Right-breast mammogram, CC. 66-year-old patient.
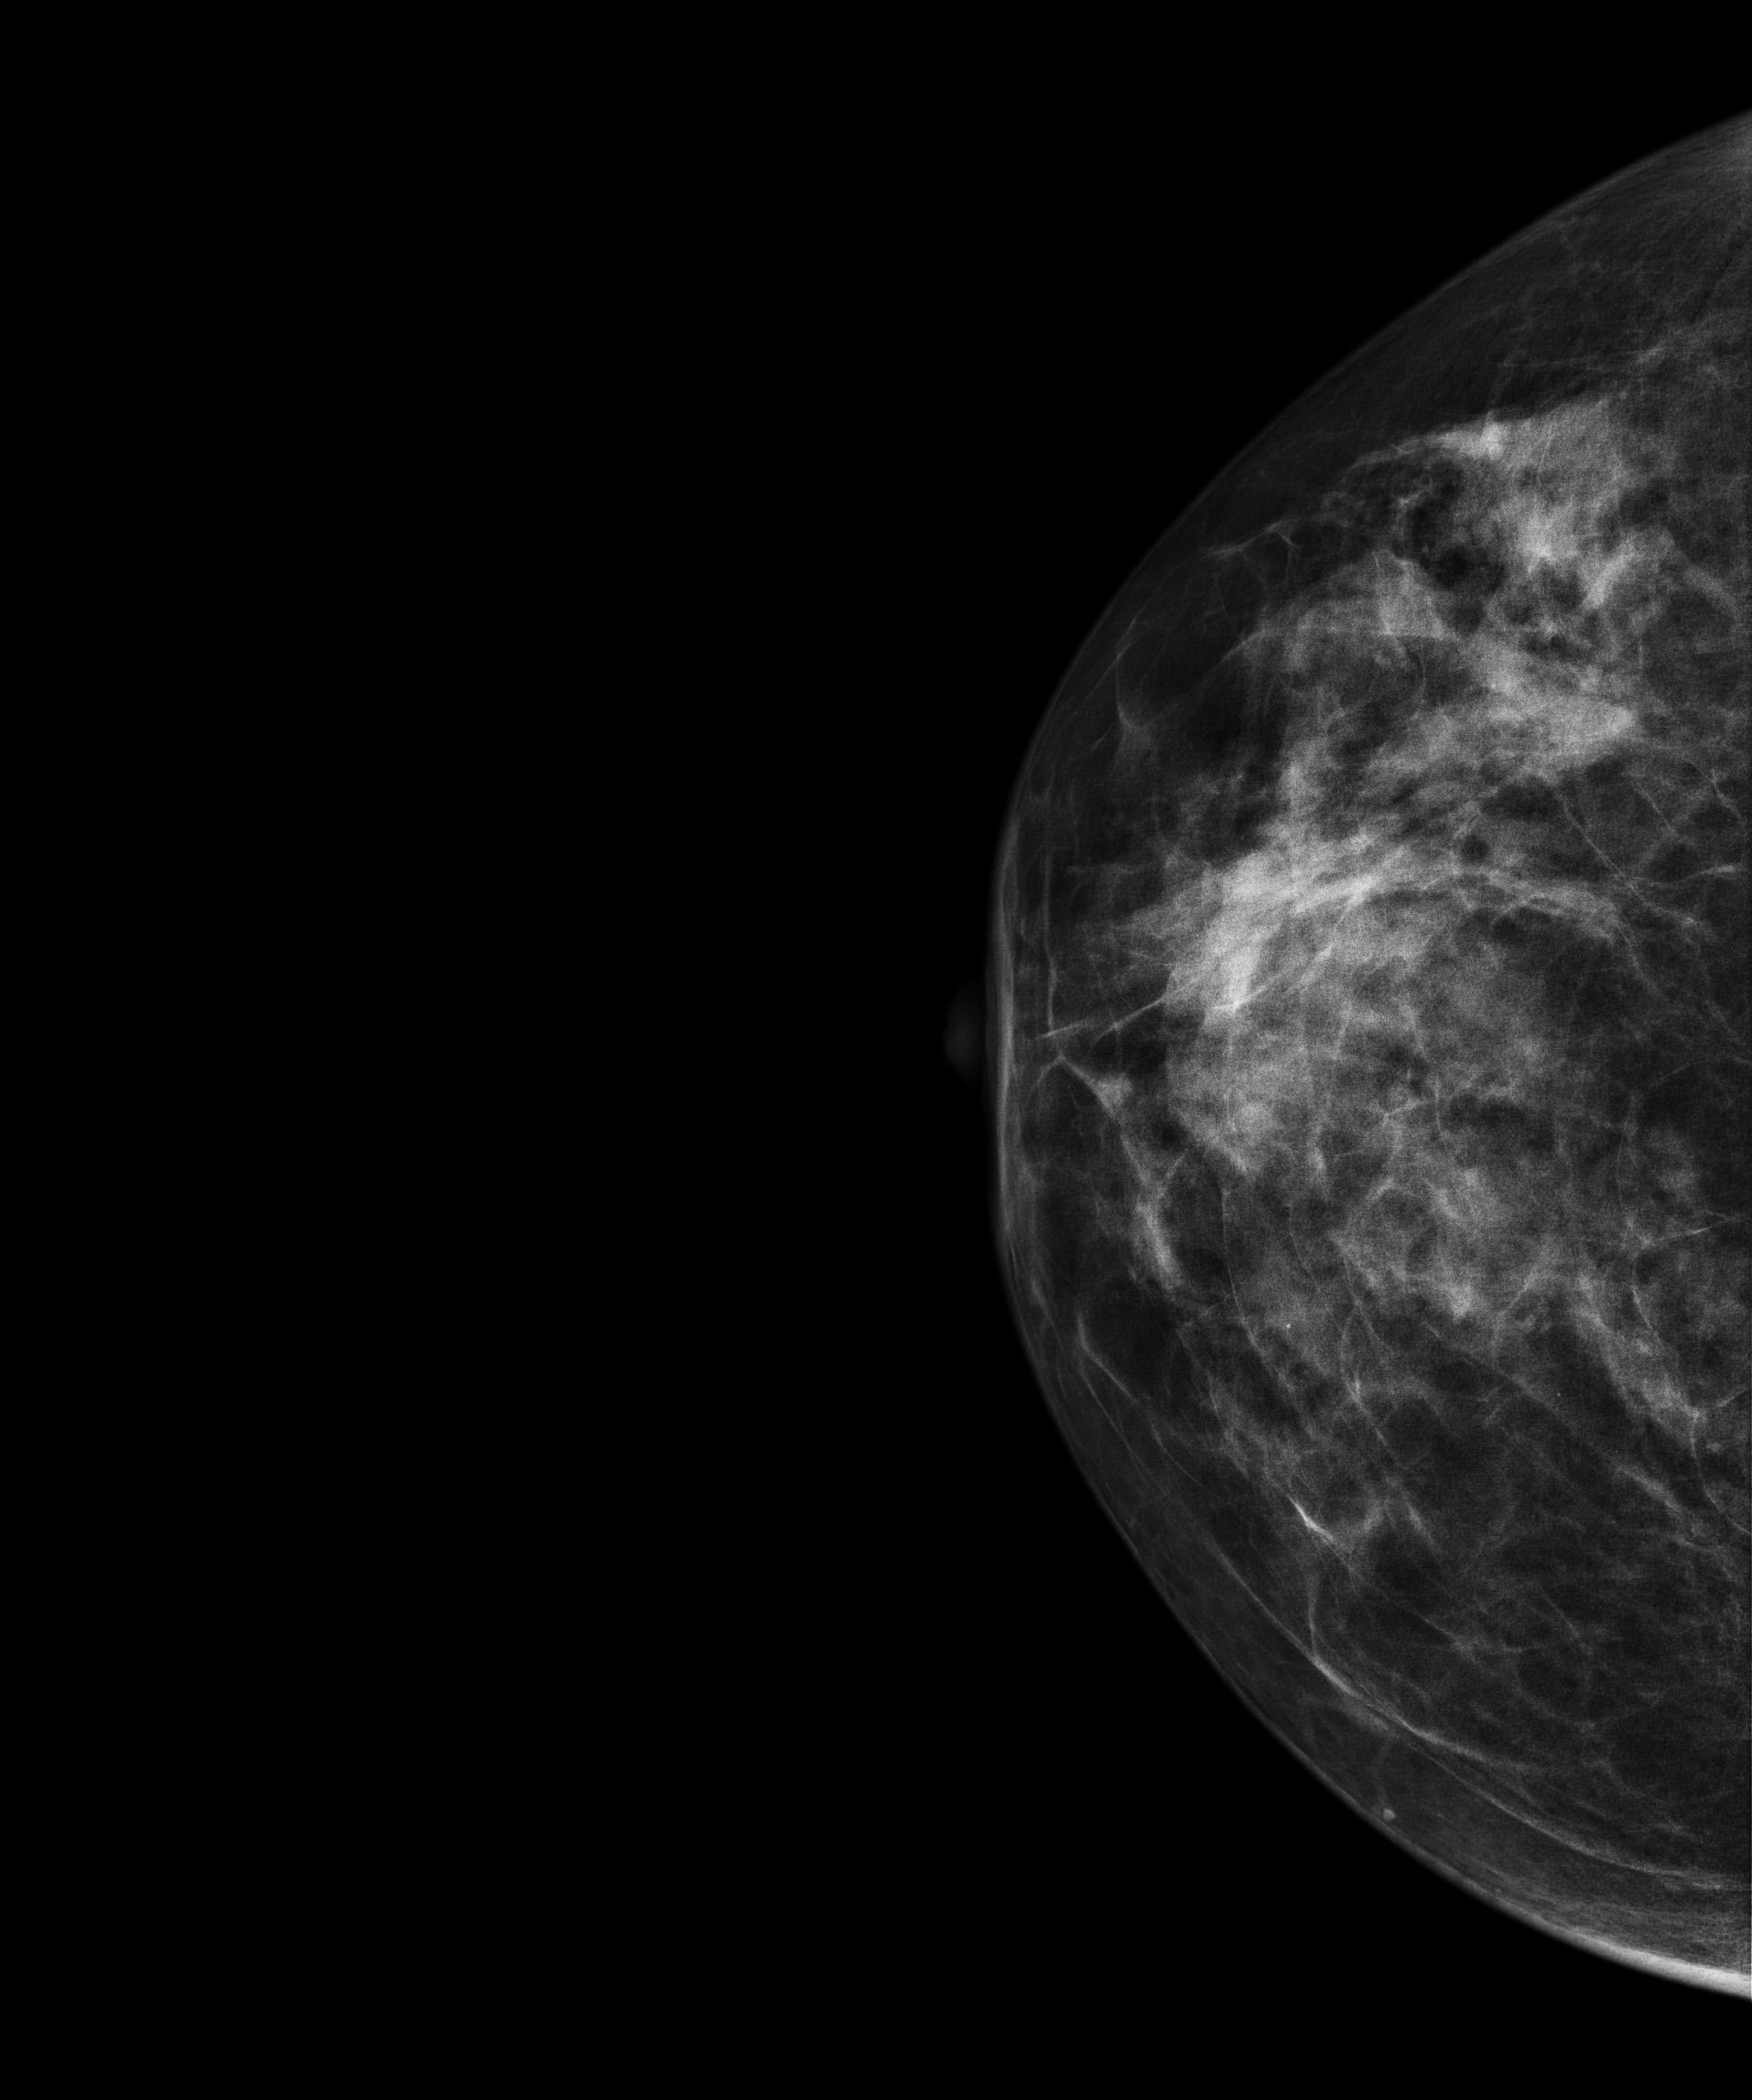
Contralateral breast — no documented abnormality on this side.